Right-breast mammogram, medio-lateral oblique. 37 y/o patient.
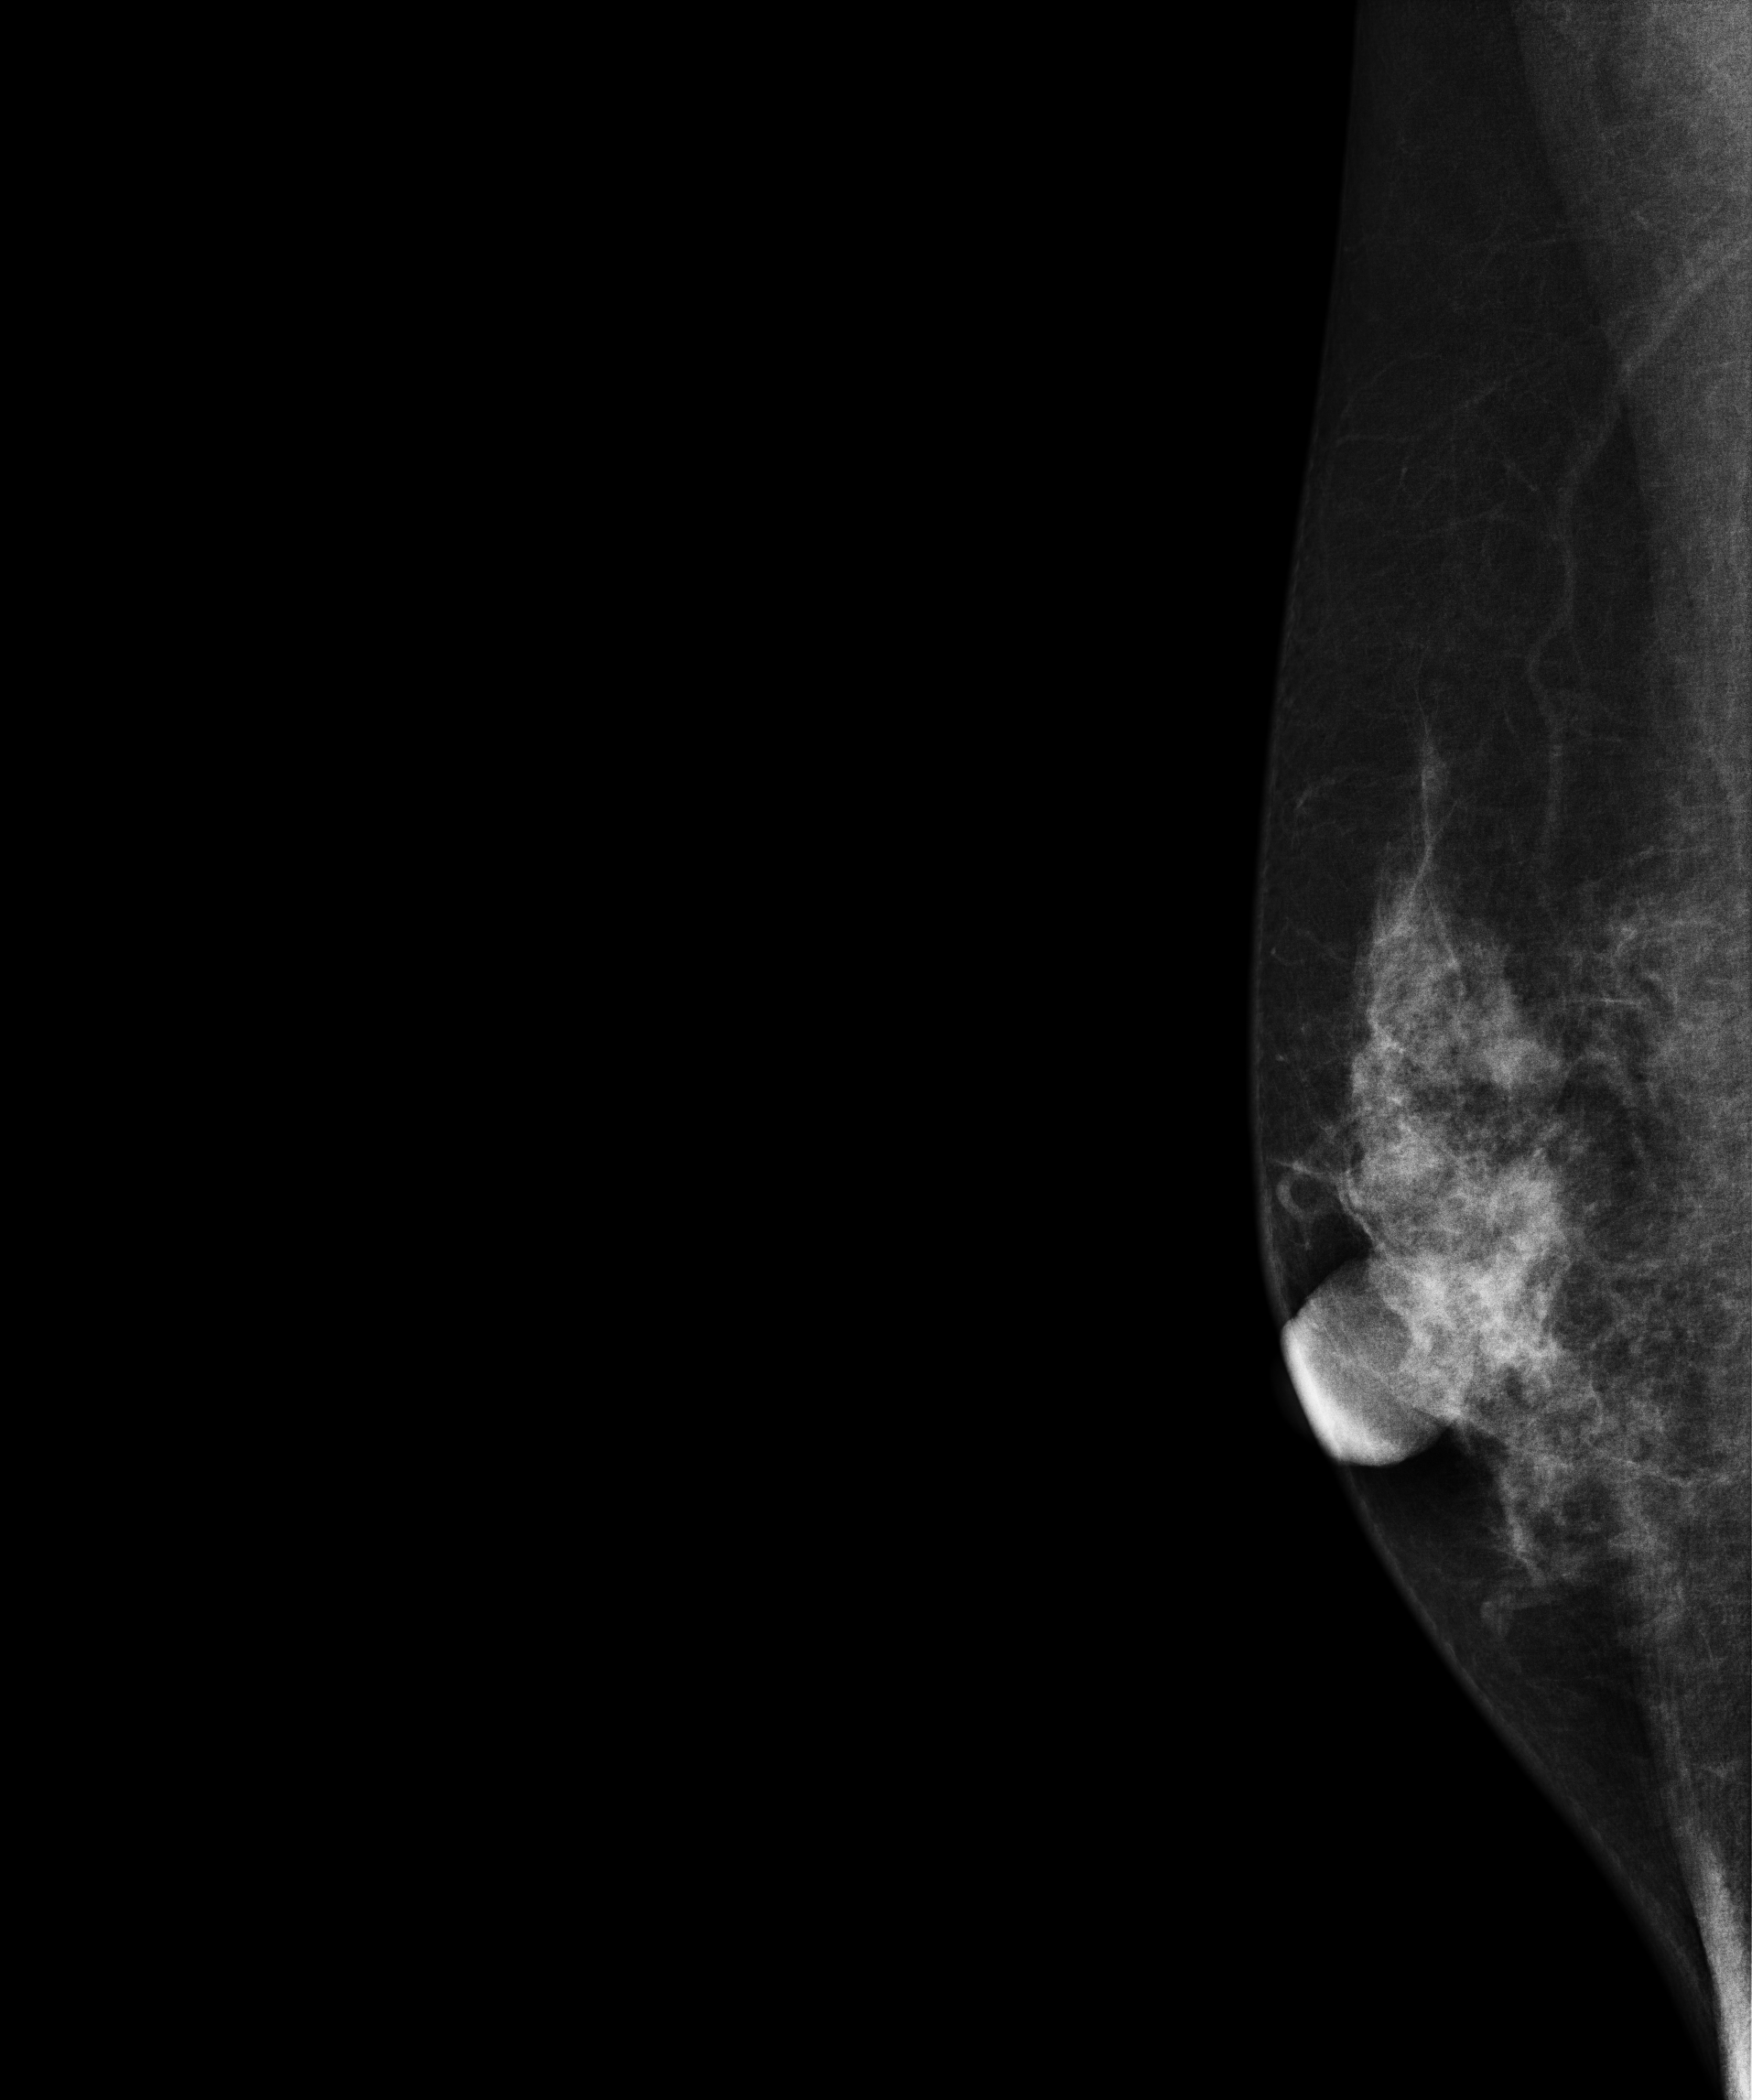
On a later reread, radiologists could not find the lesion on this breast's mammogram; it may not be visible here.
This breast has a mass, pathology-confirmed benign.